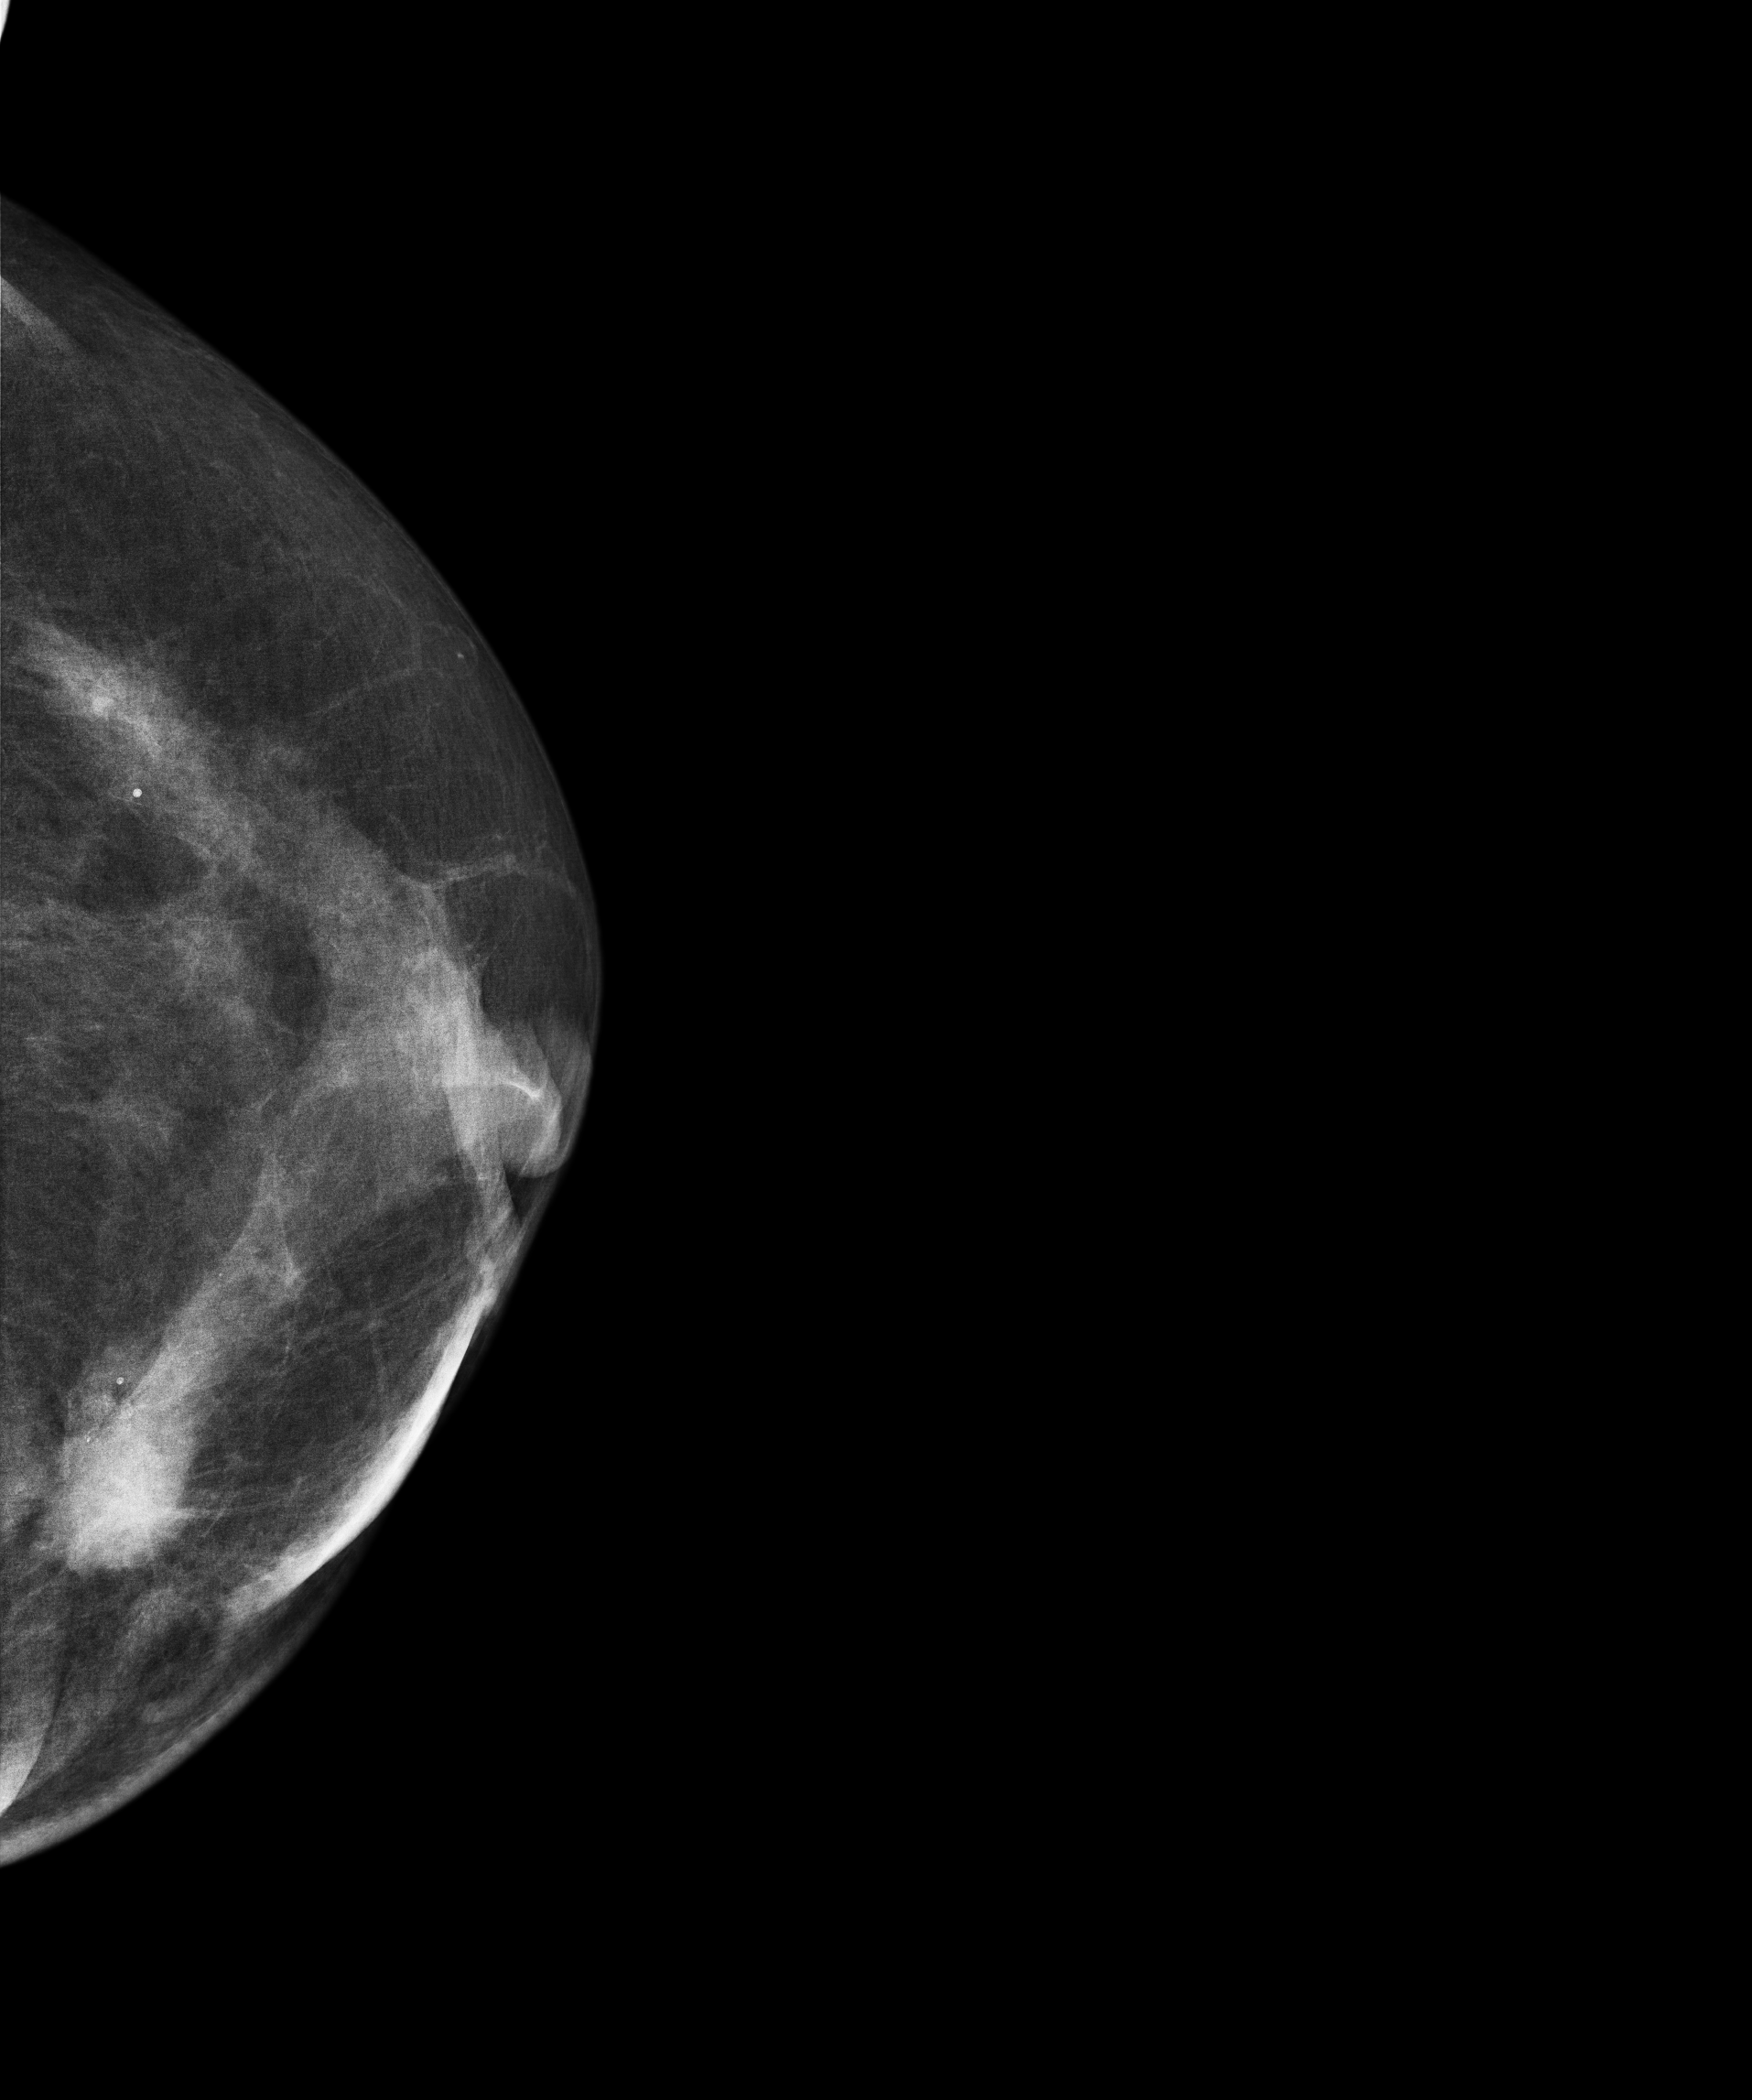
Digital mammography. Left breast, cranio-caudal projection. 57-year-old patient.
This breast has a mass and calcifications, pathology-confirmed malignant. Molecular subtype: luminal A.